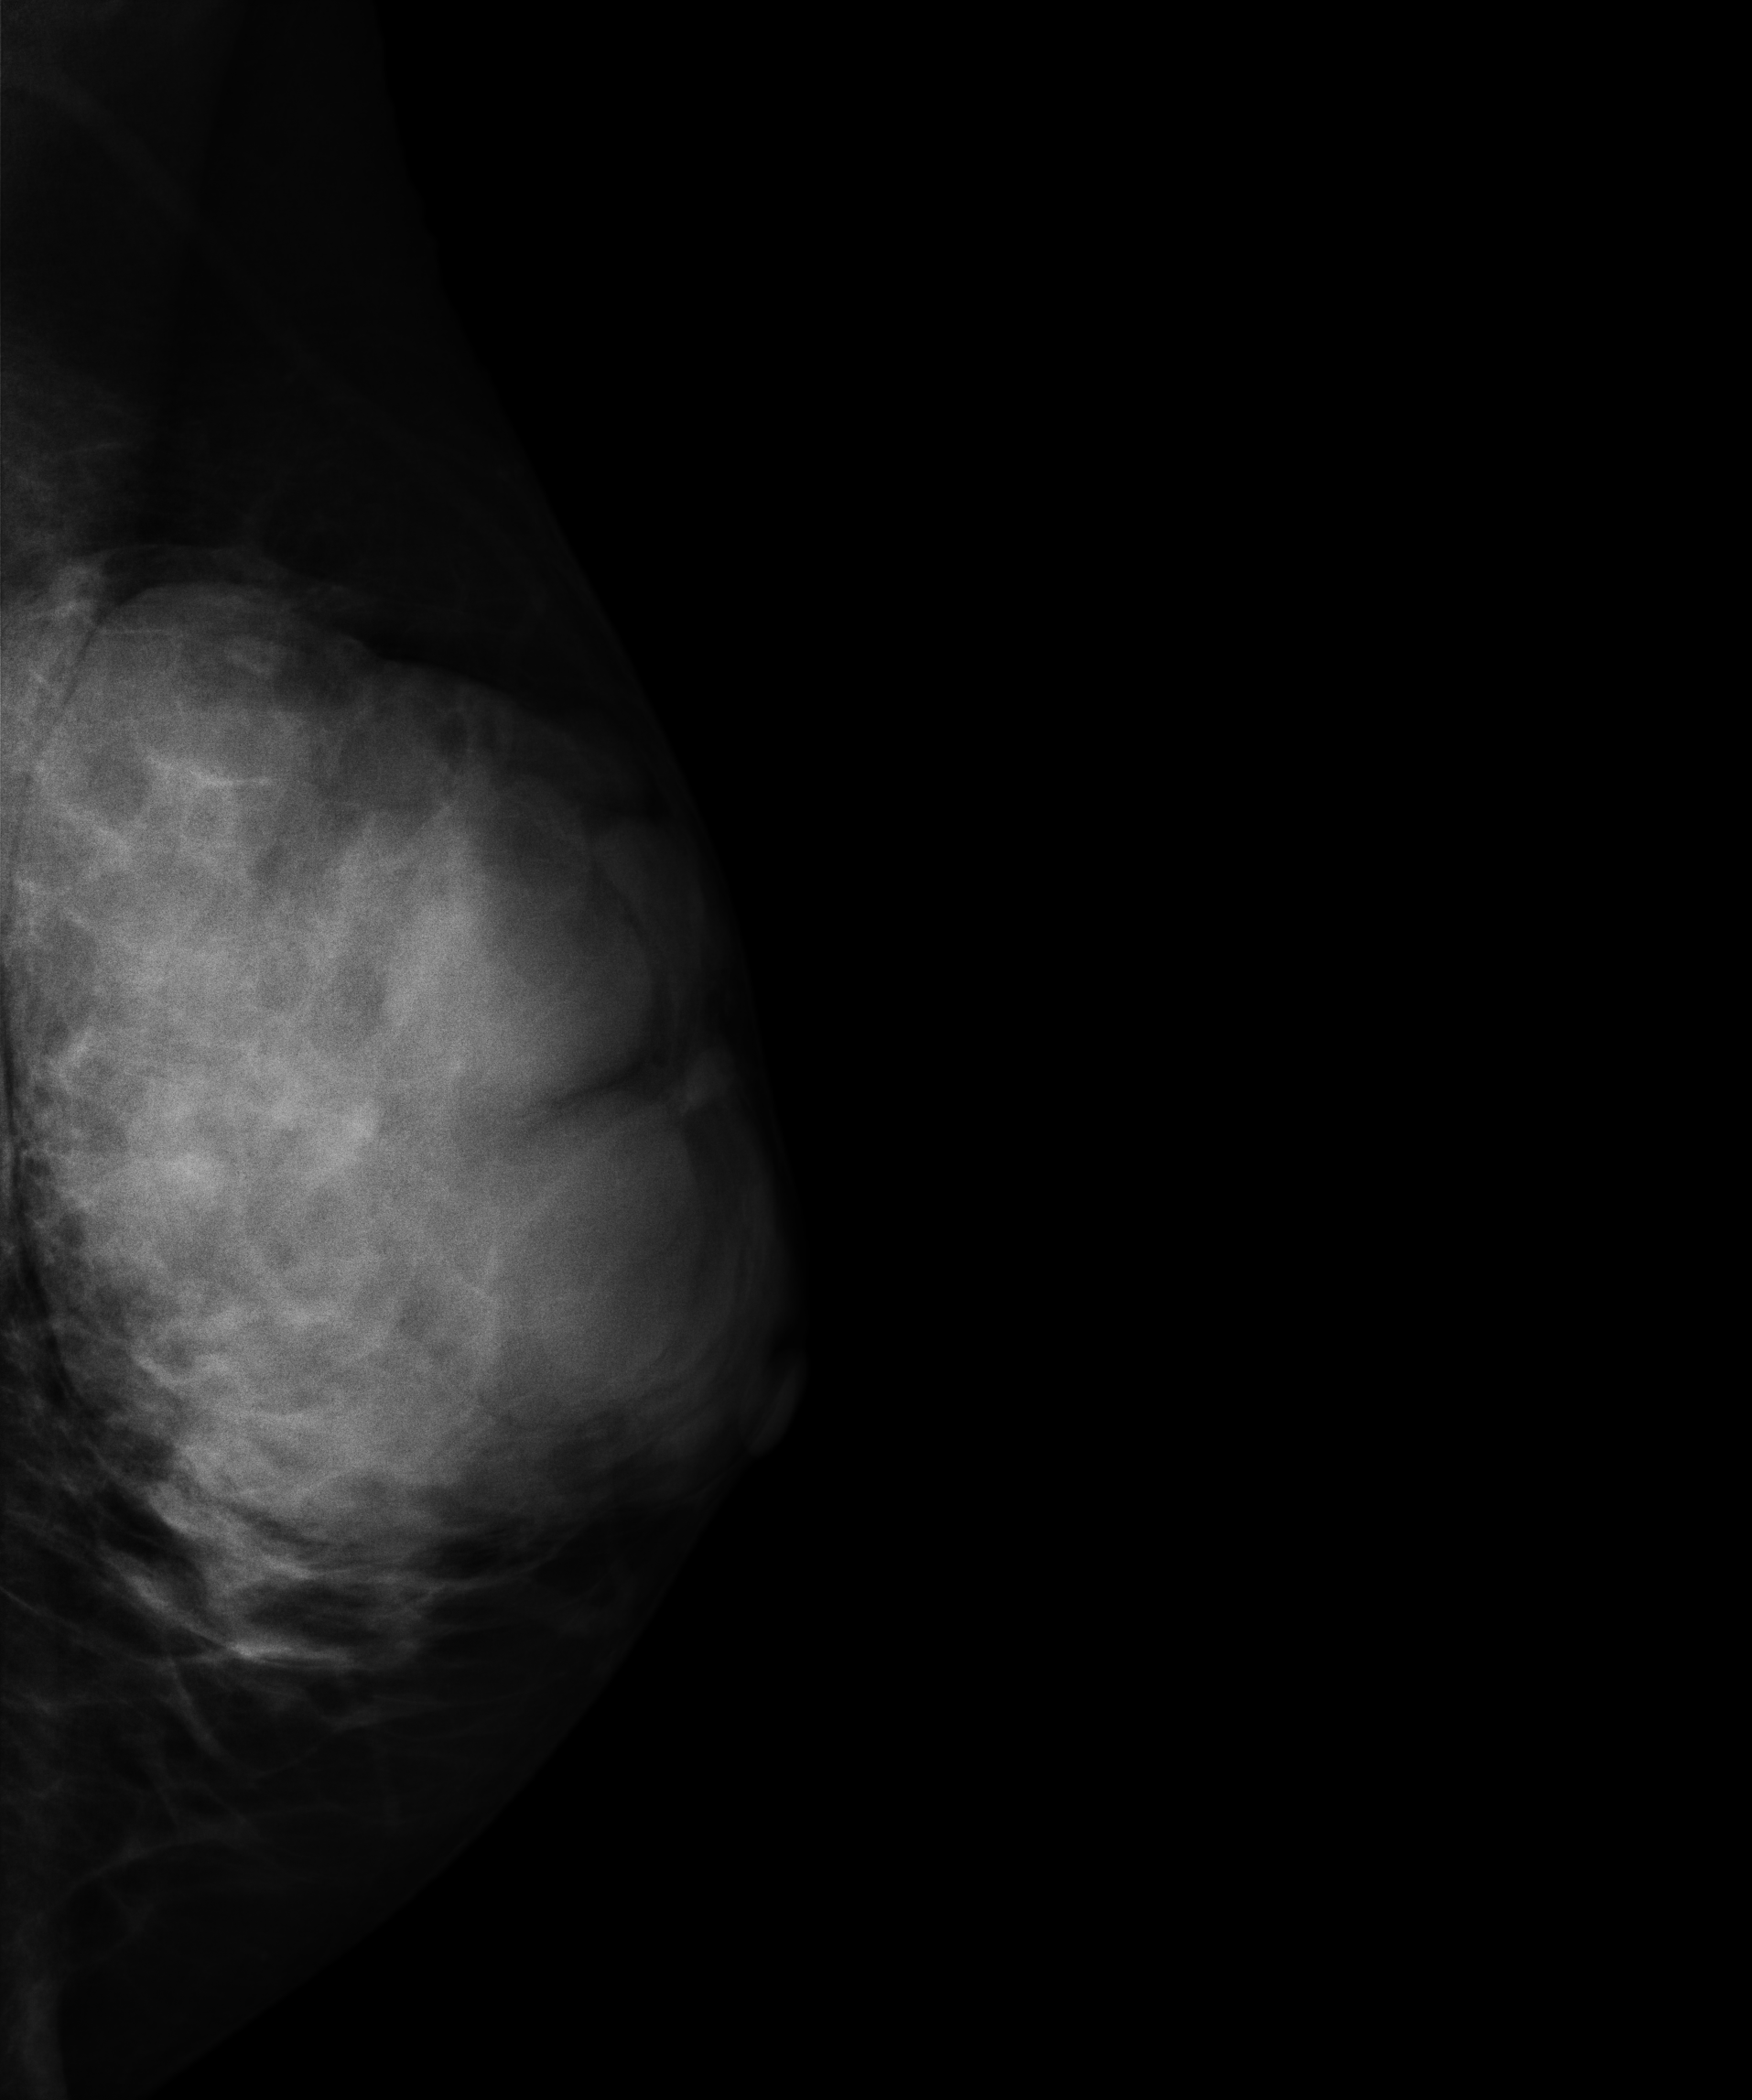
Left-breast mammogram, medio-lateral oblique. Patient age 47.
This breast has a mass, histologically confirmed benign.